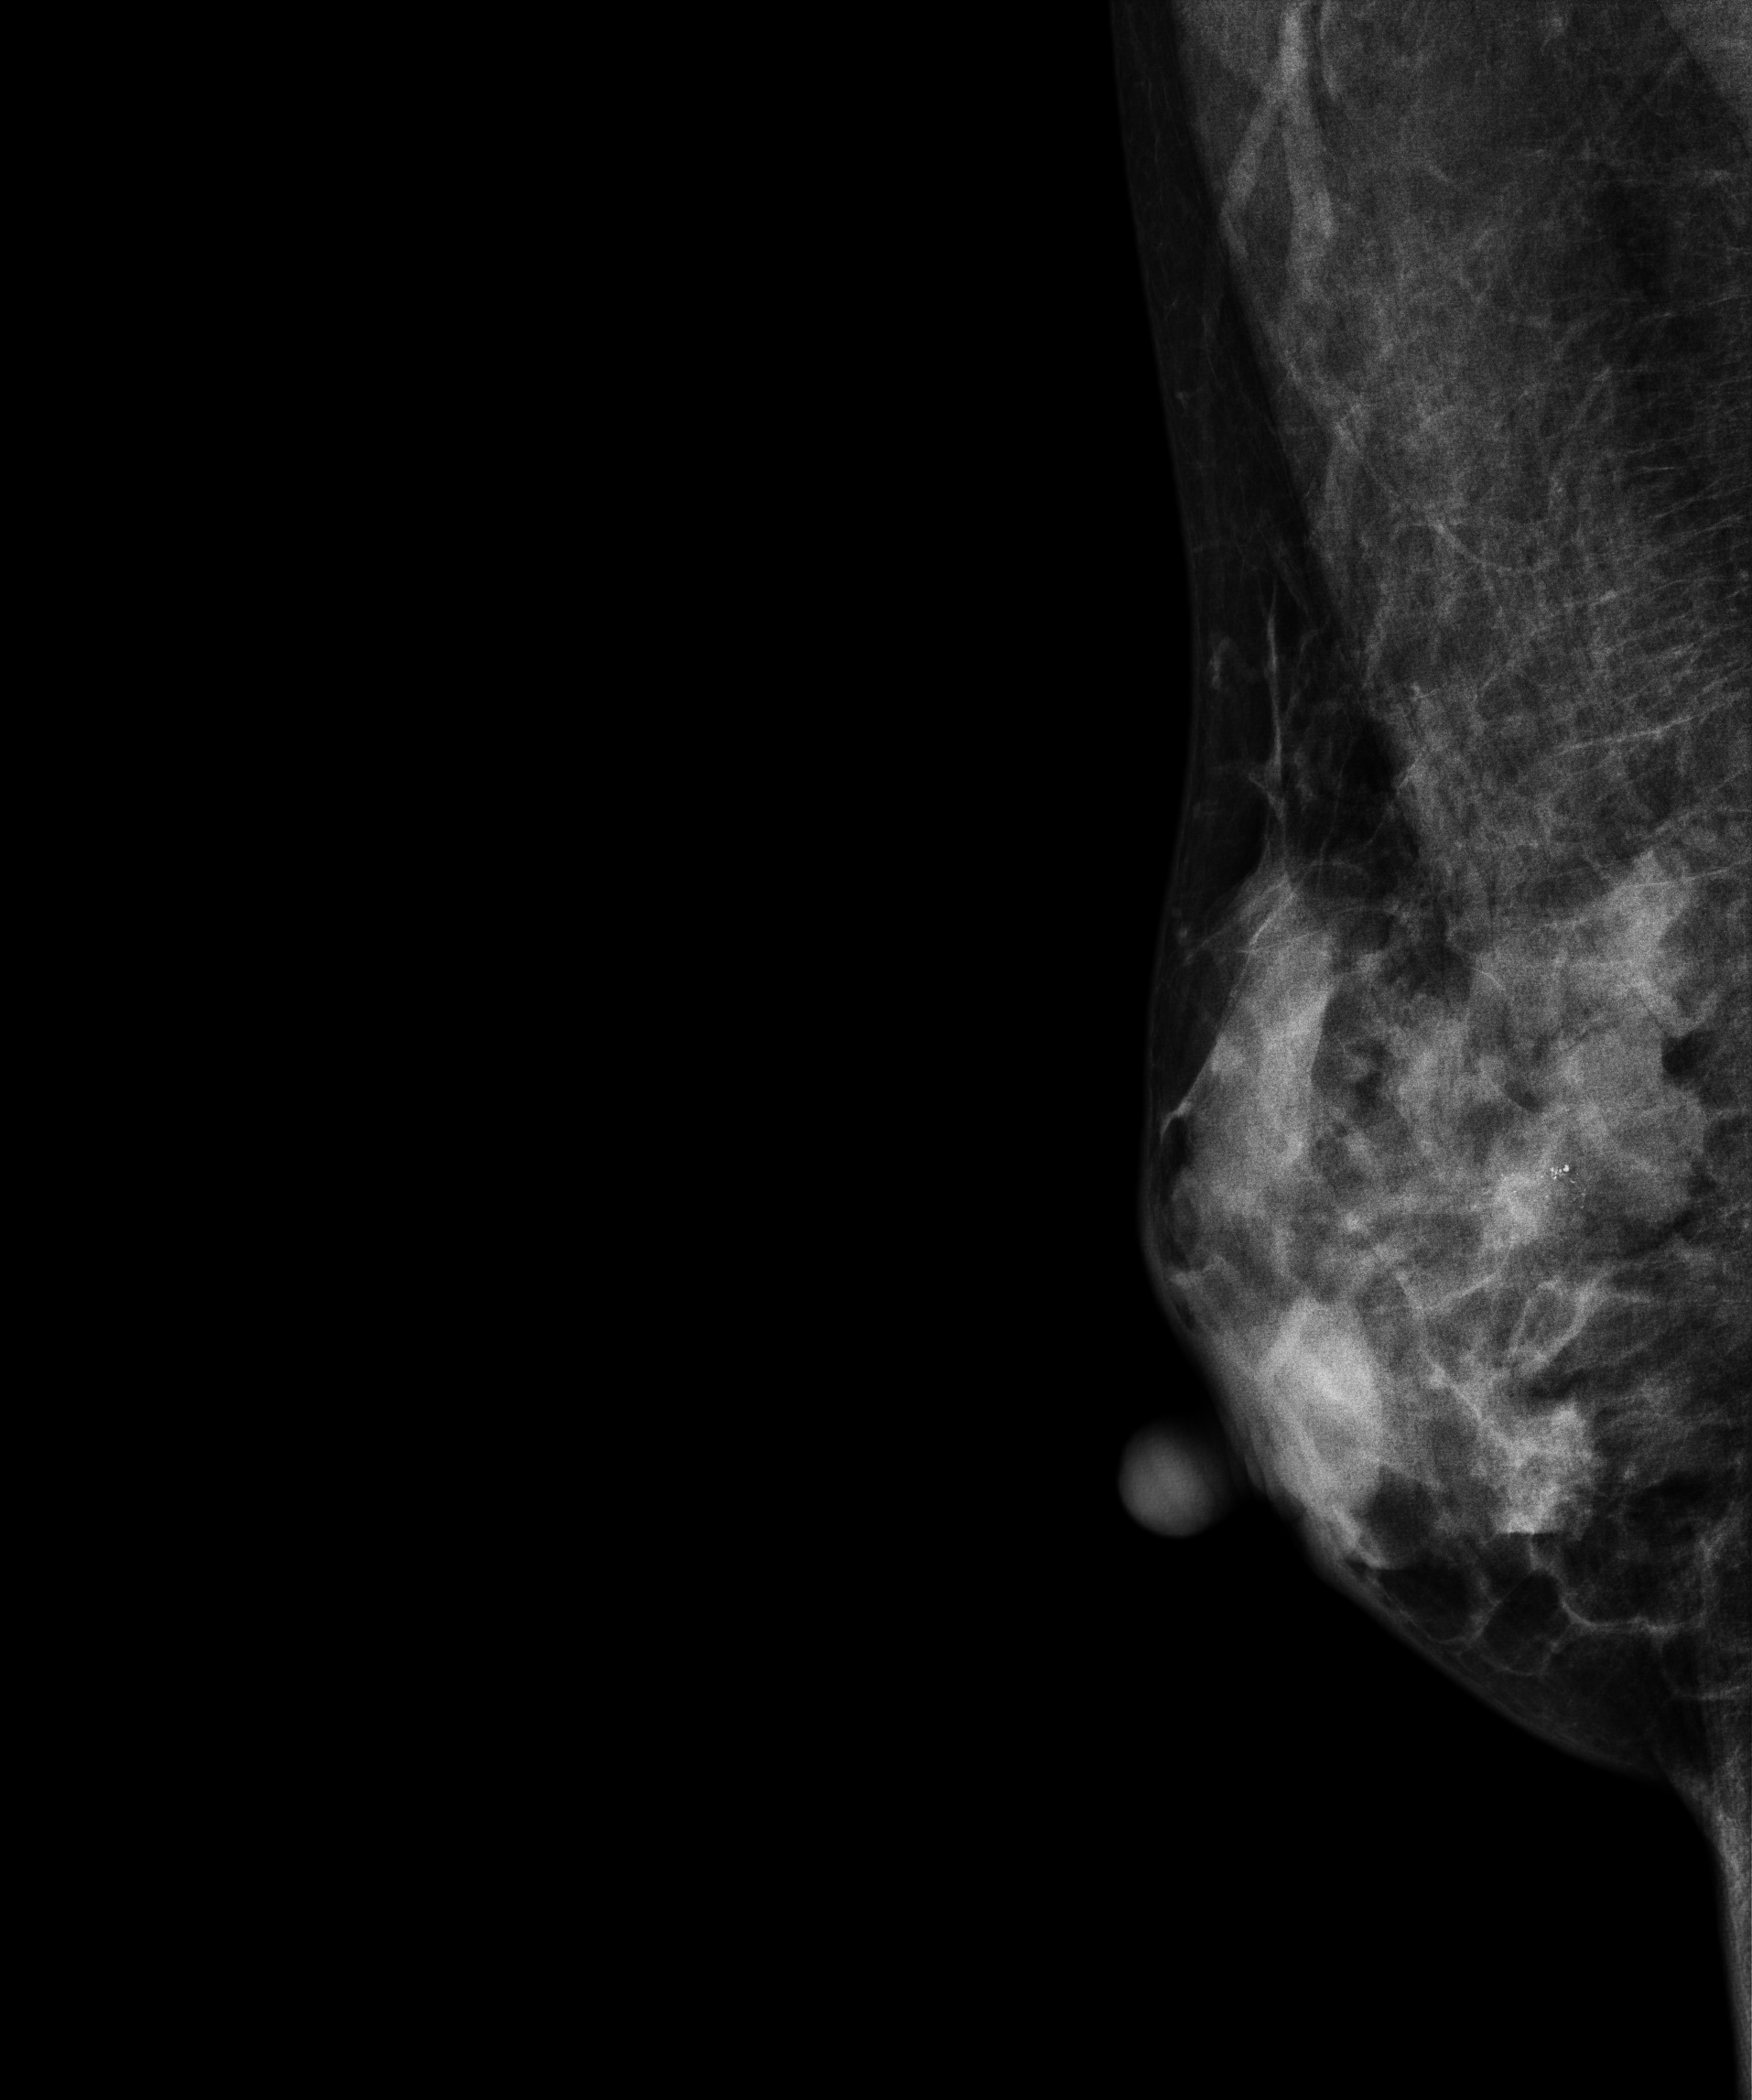
Mammogram, right breast, medio-lateral oblique view. Patient age 43.
This breast has a mass and calcifications, pathology-confirmed malignant.